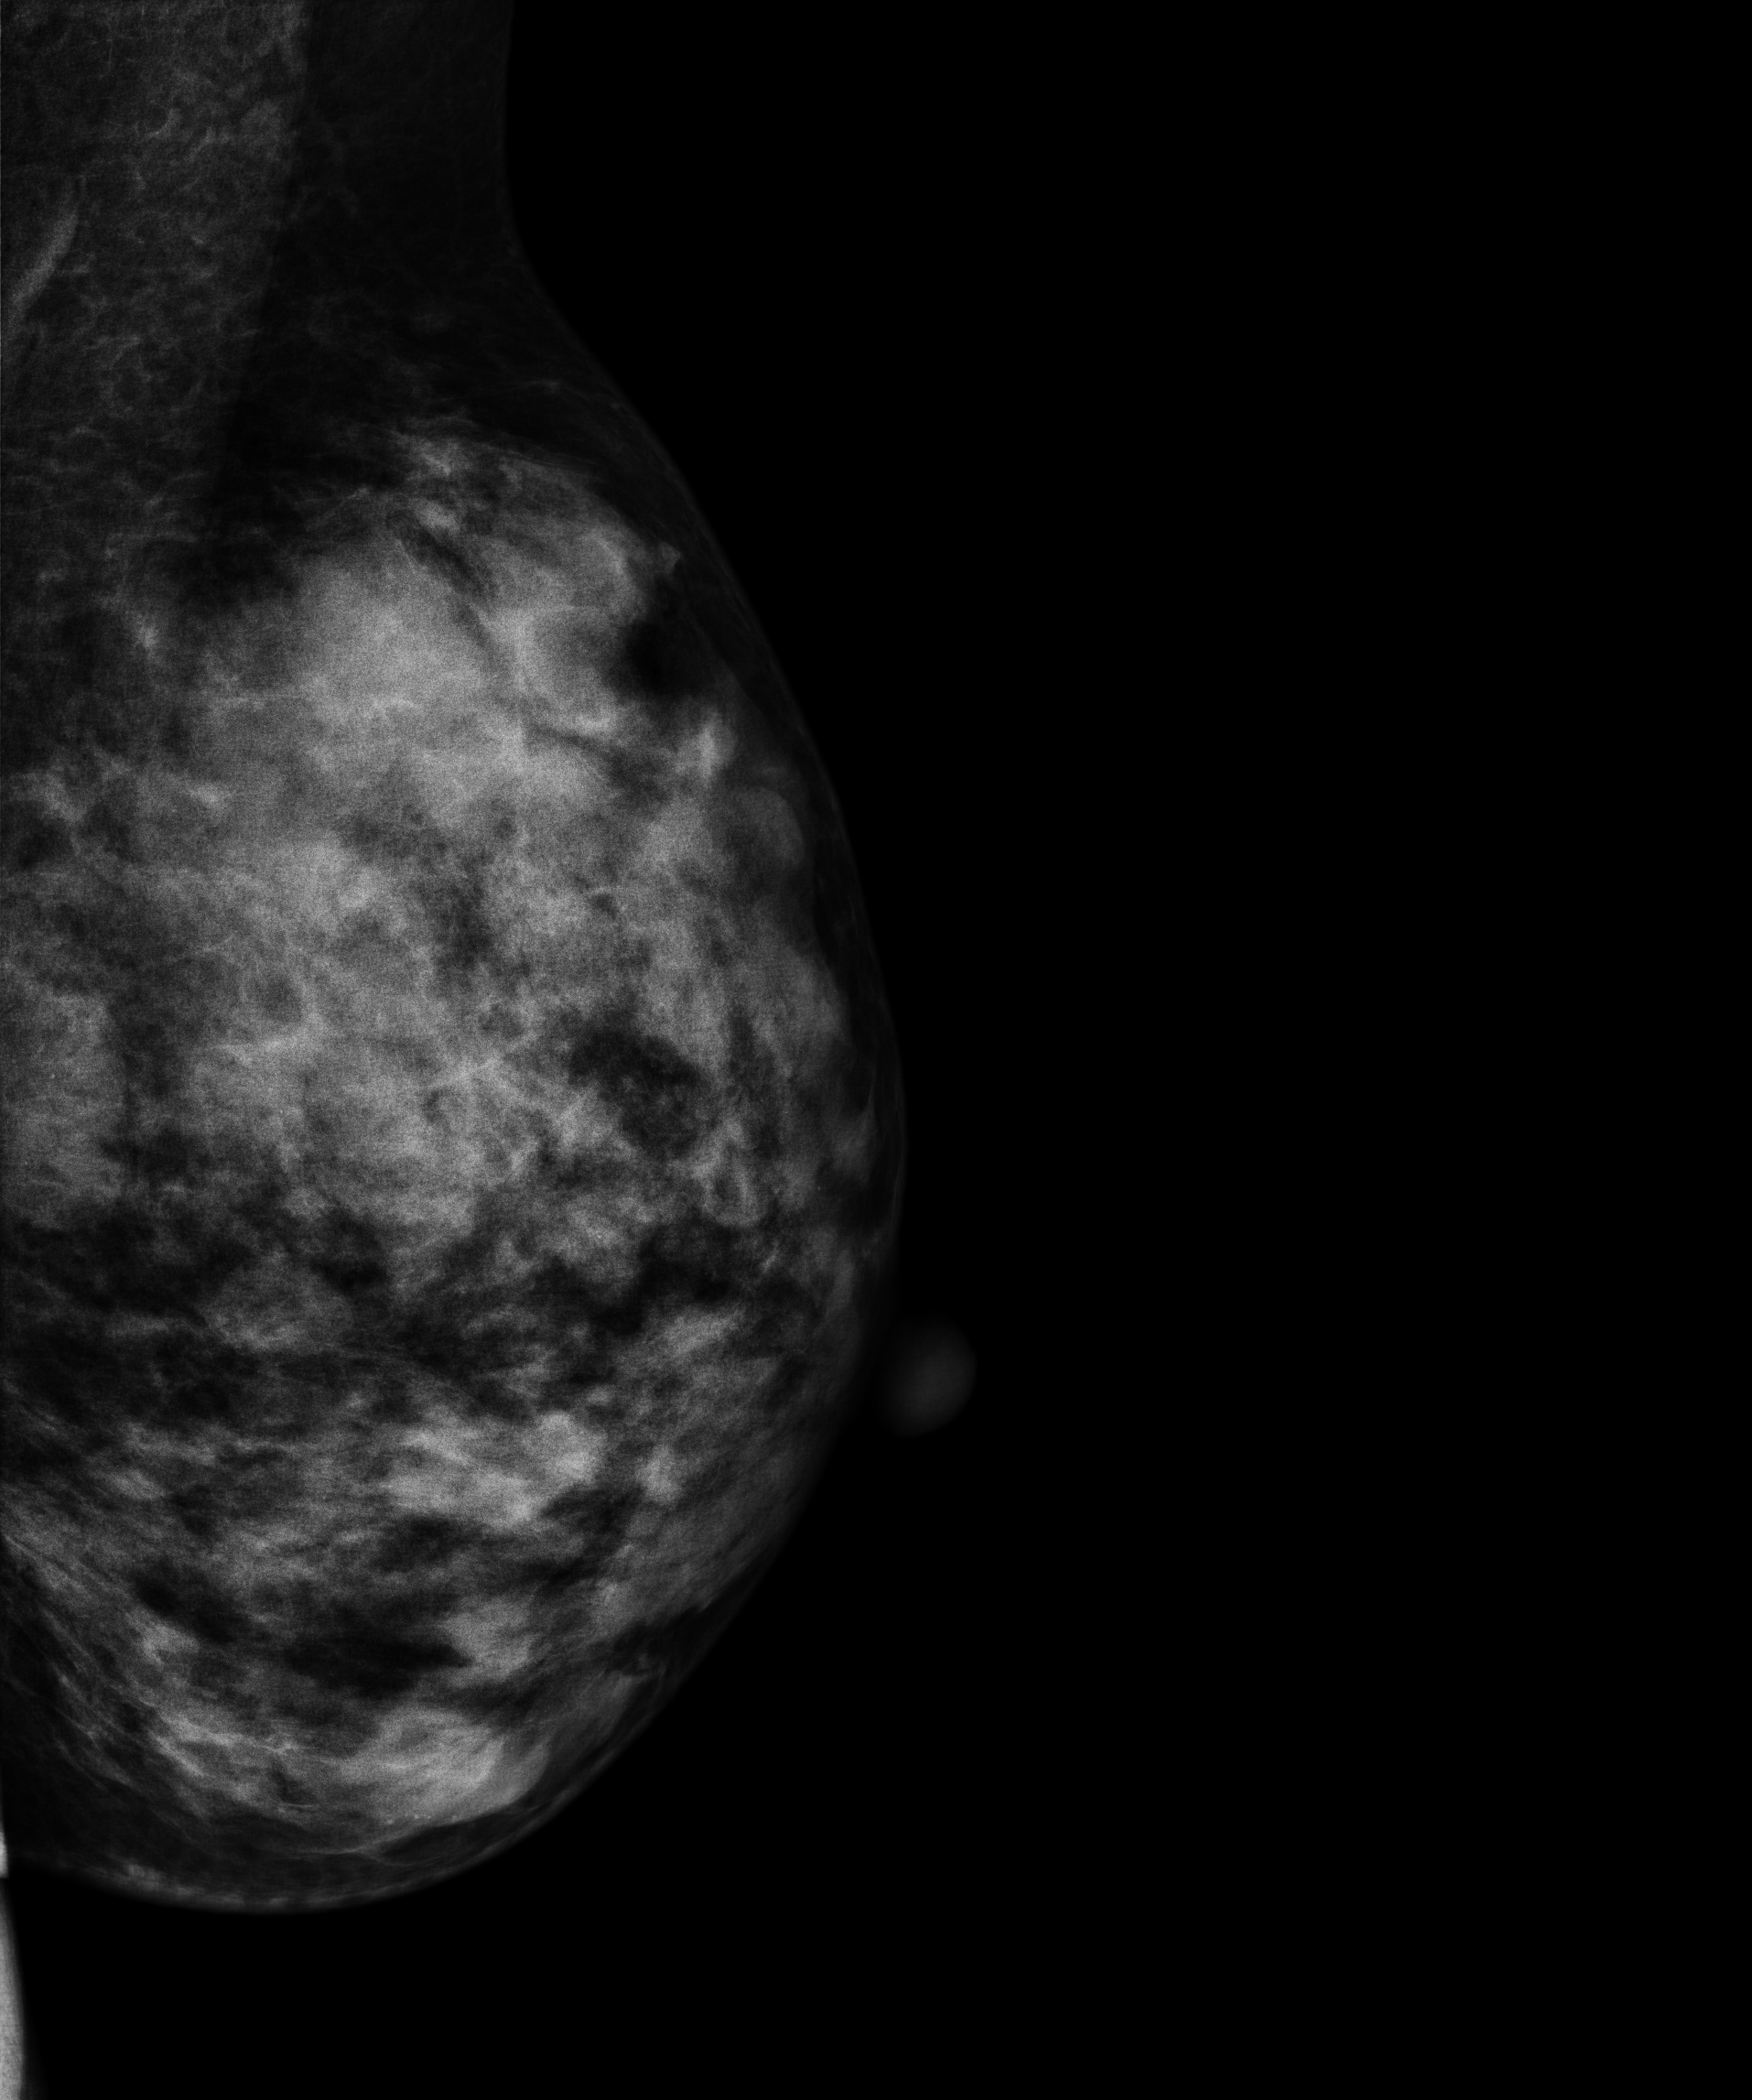
Mammogram, left breast, medio-lateral oblique view. 46-year-old patient.
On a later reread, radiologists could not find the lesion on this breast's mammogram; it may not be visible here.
This breast has a mass and calcifications, biopsy-proven benign.